Mammogram, left breast, CC view. 53 y/o patient.
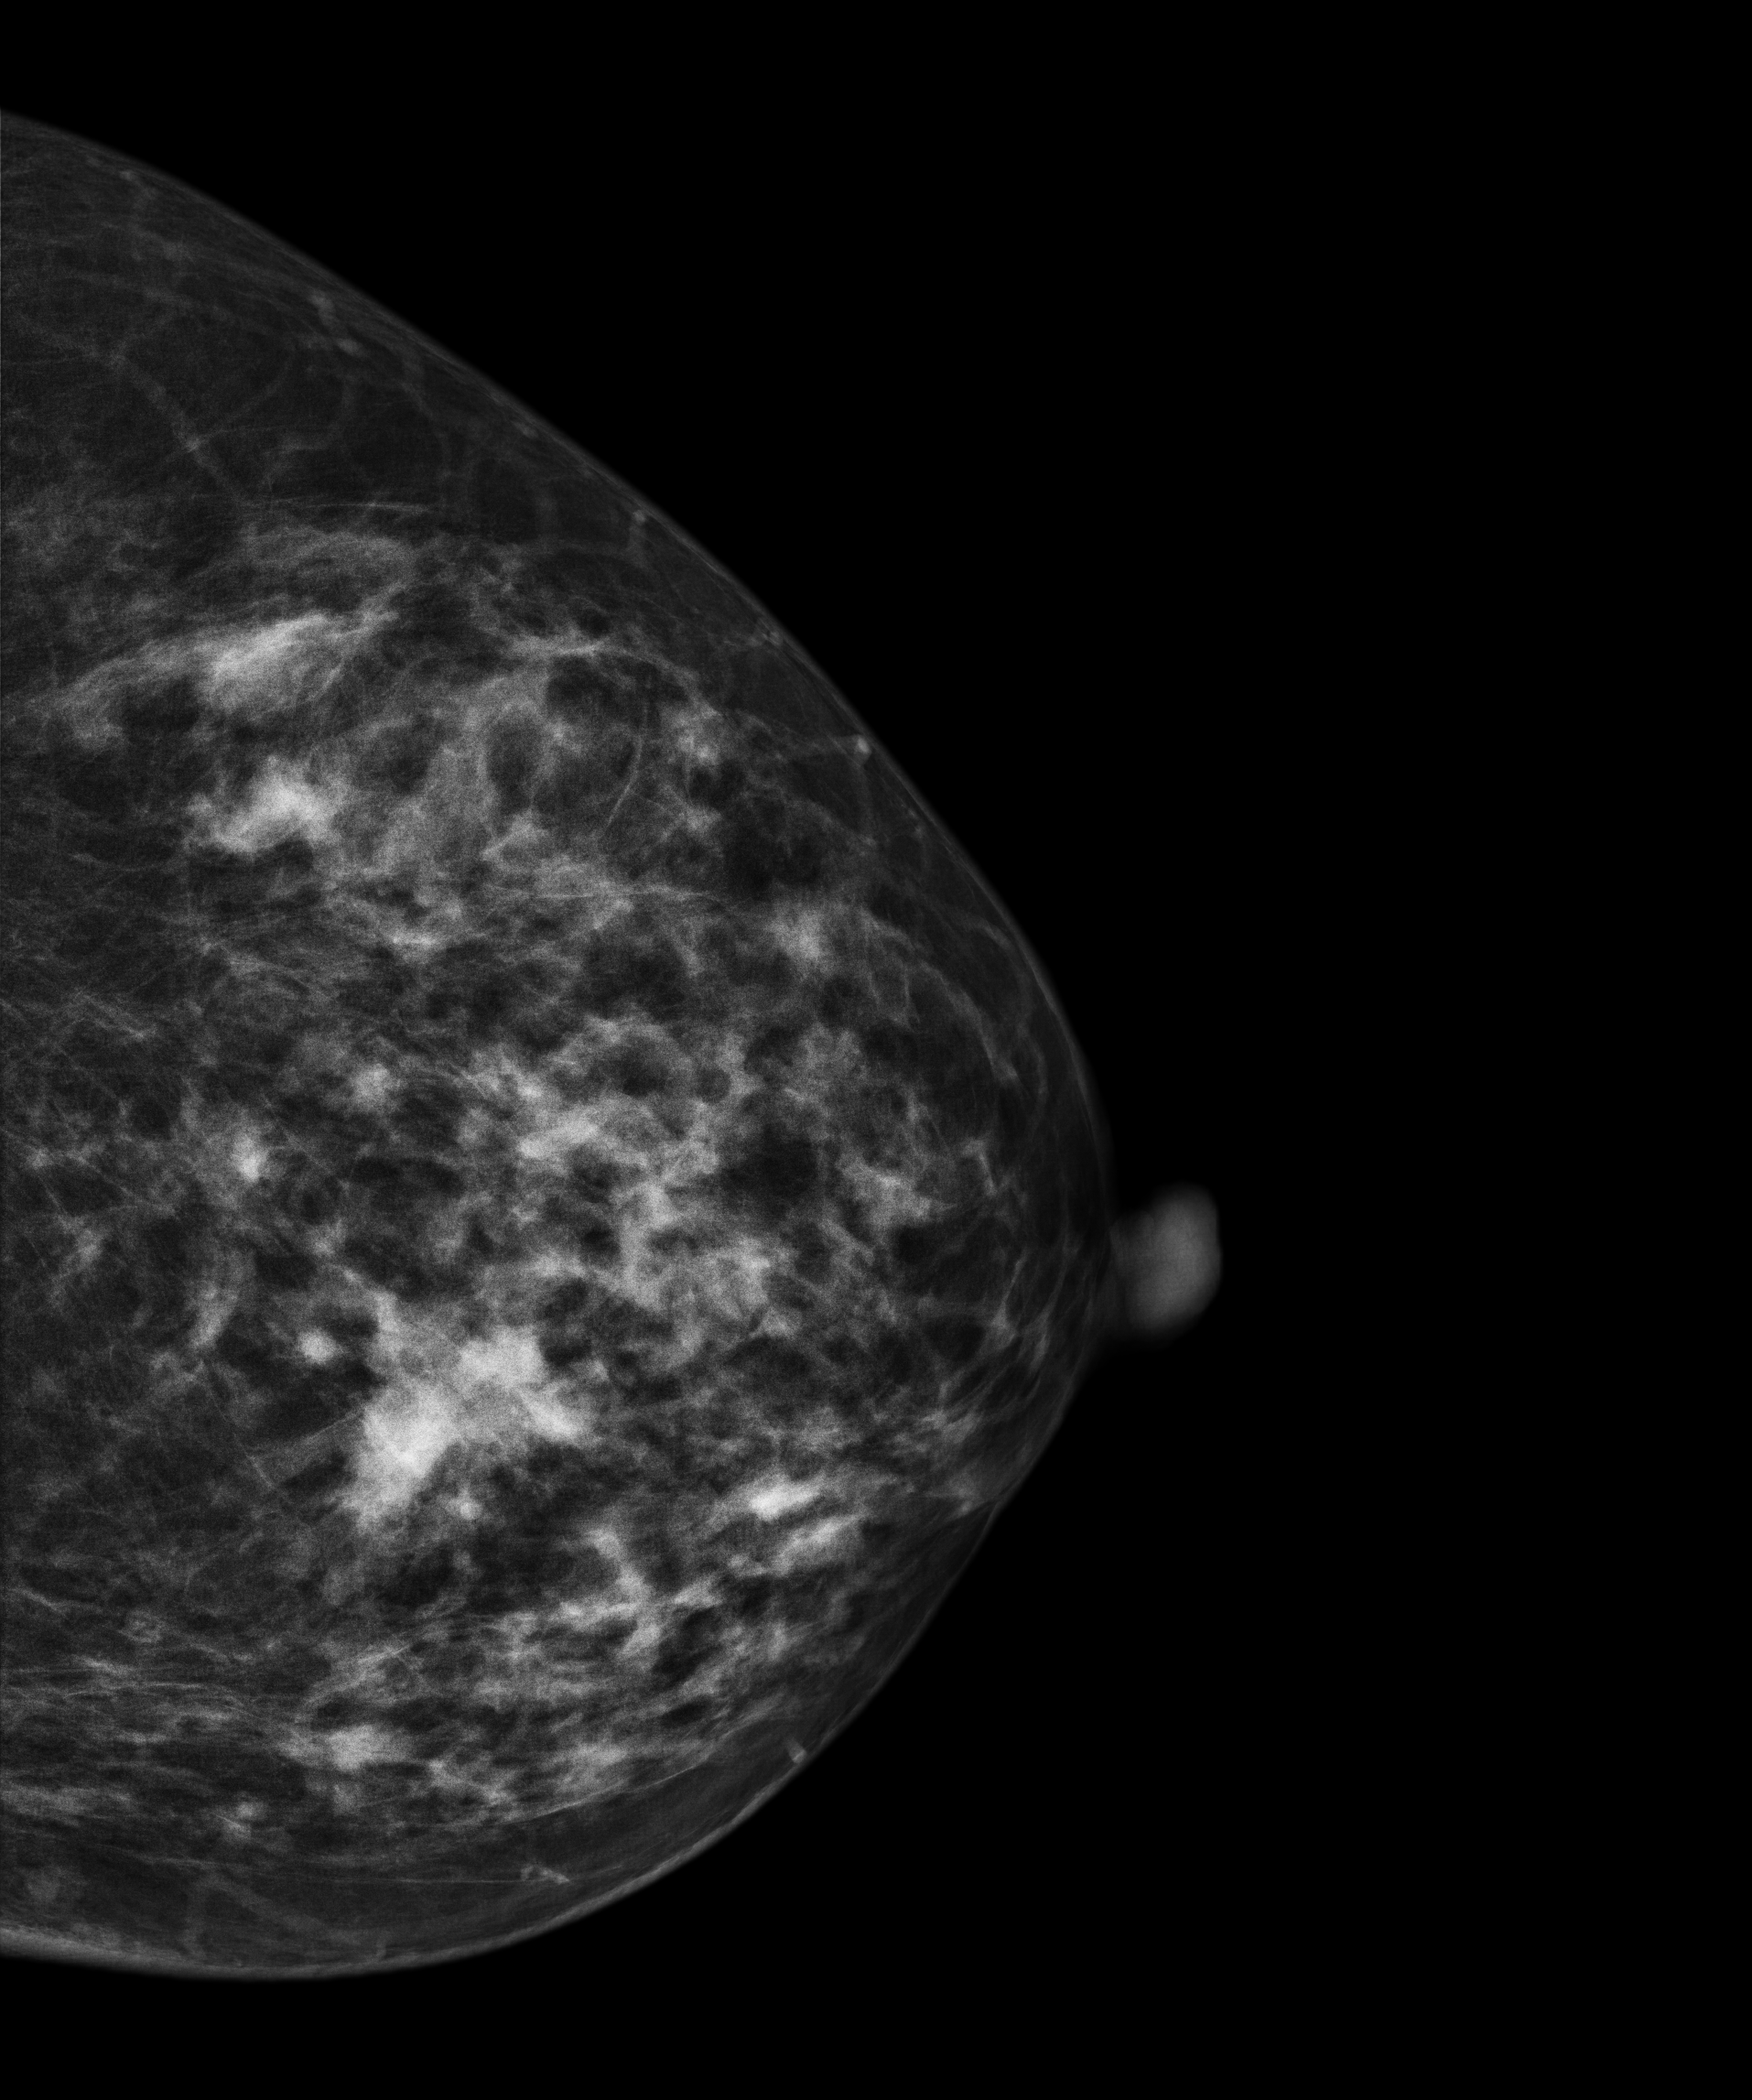
This breast has a mass, biopsy-proven malignant.